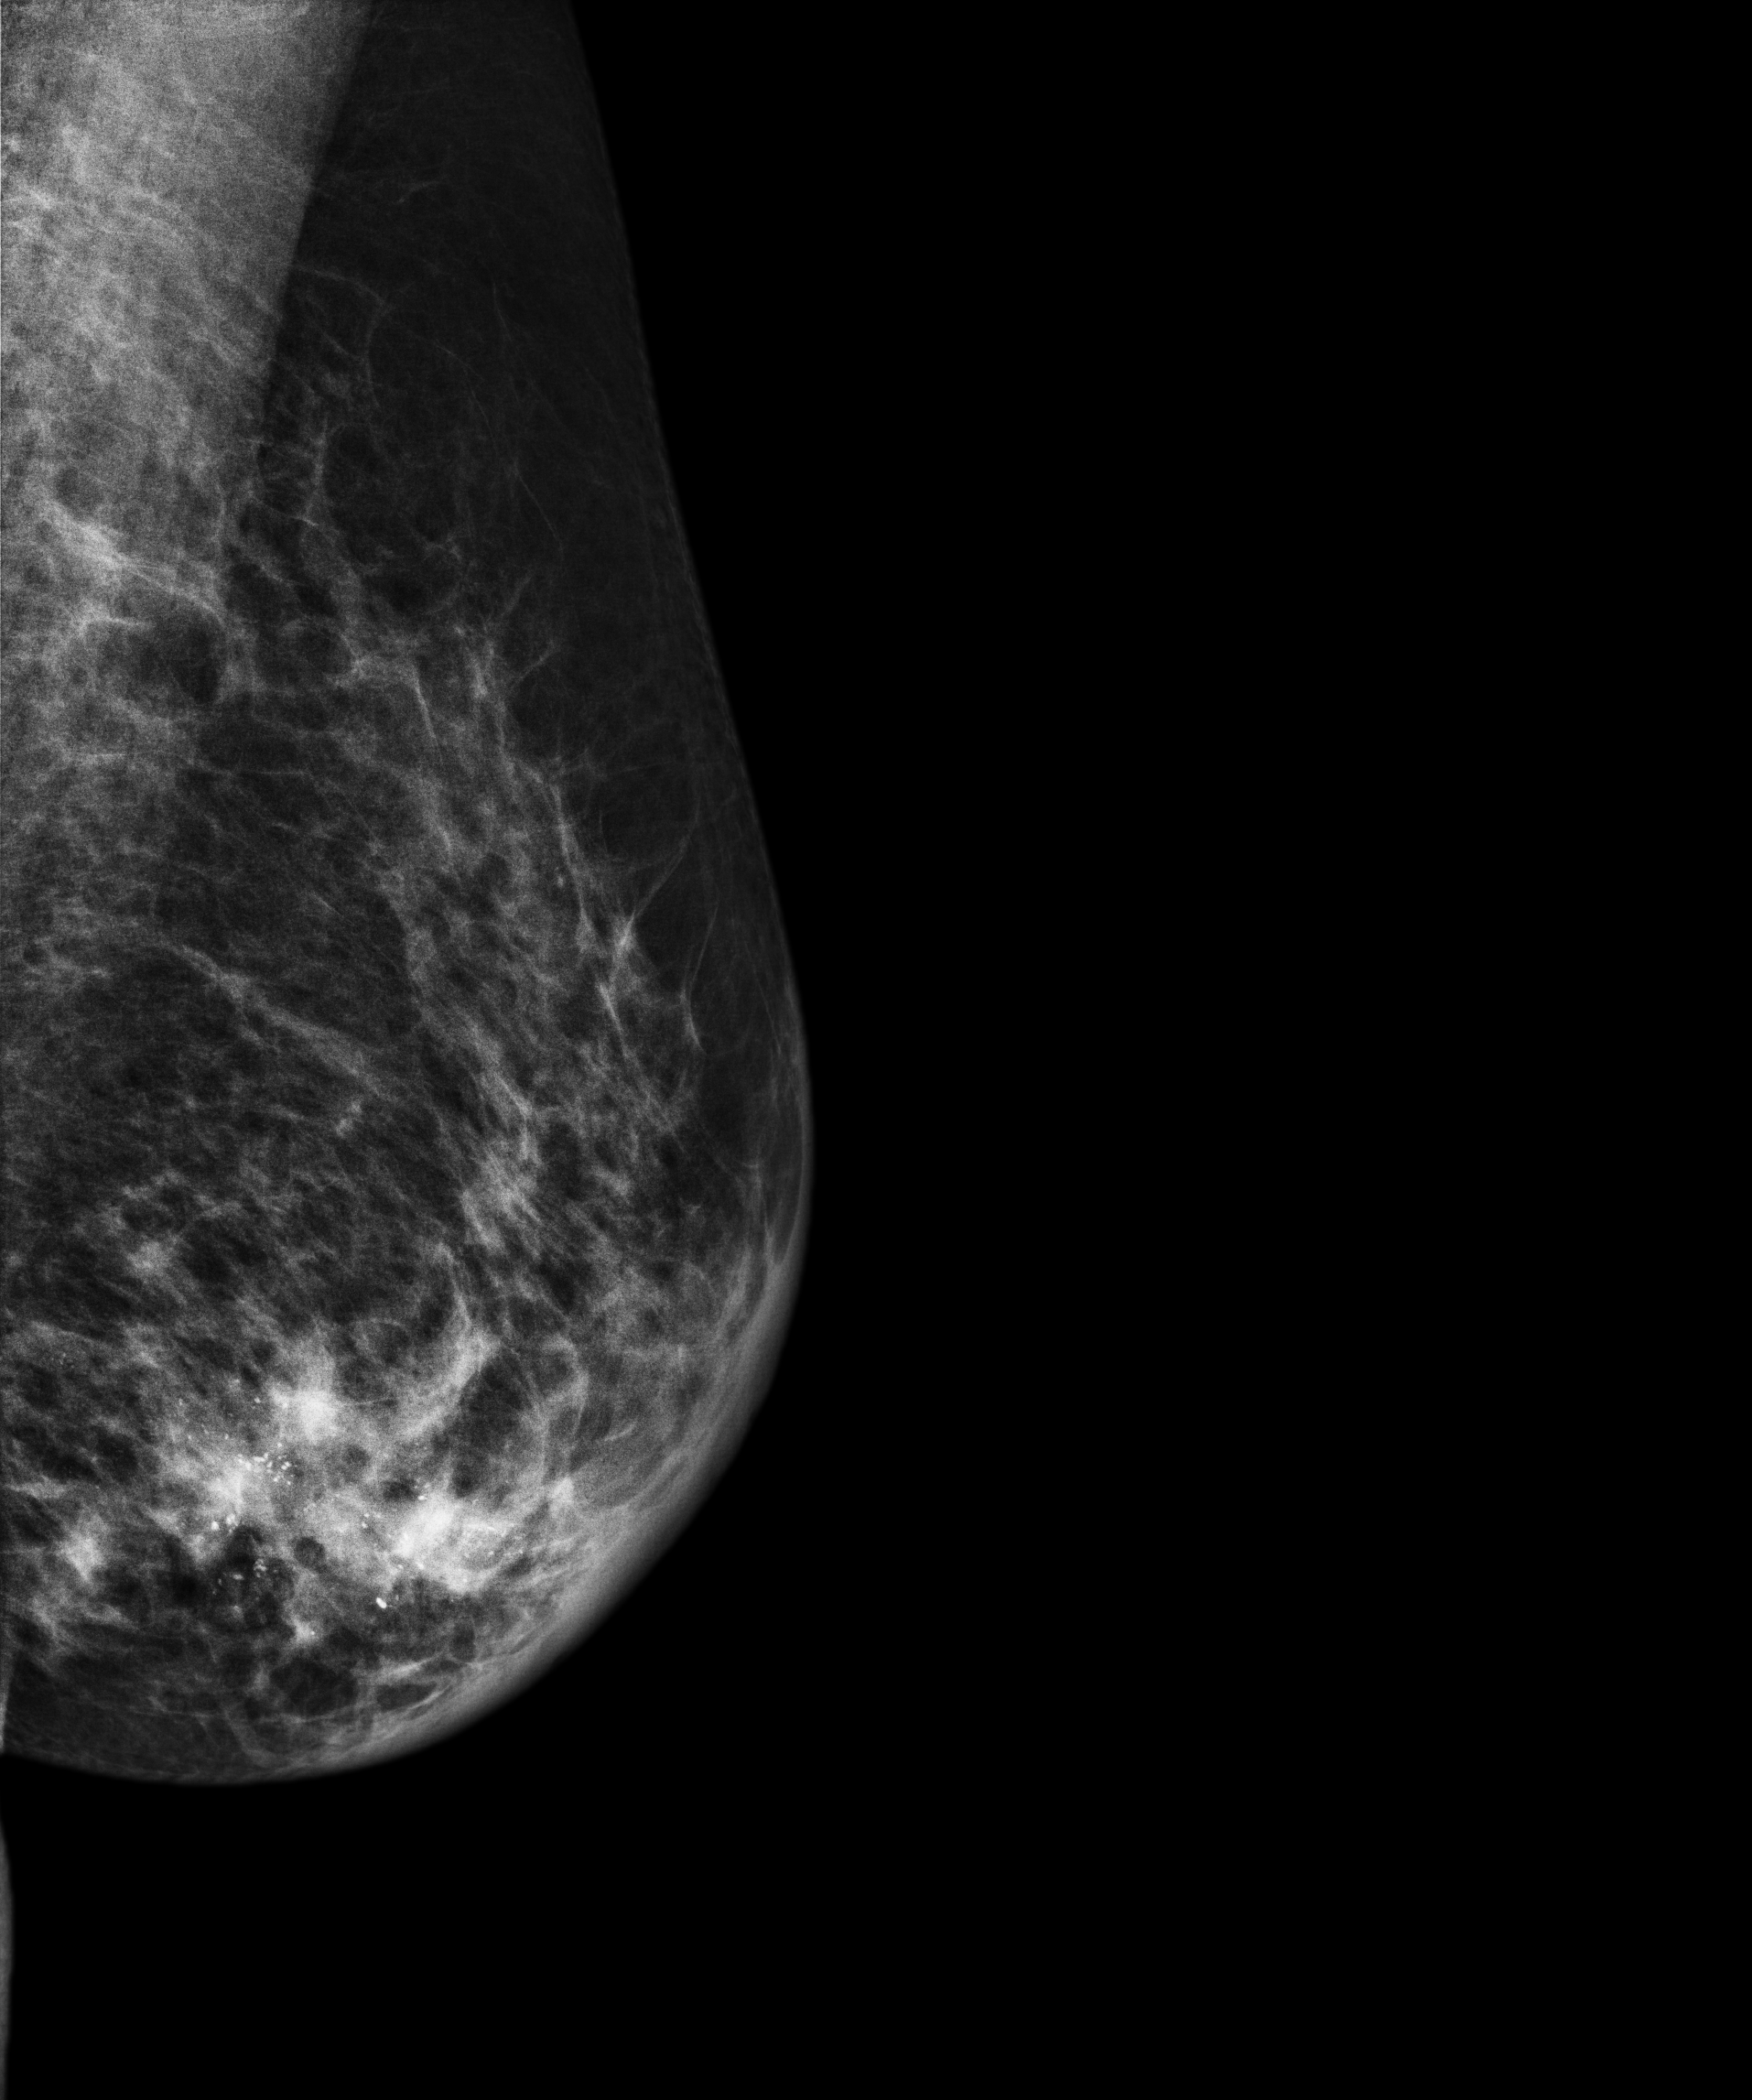
Mammogram — left medio-lateral oblique. Patient age 52.
This breast has calcifications, pathology-confirmed malignant. Molecular subtype: HER2-enriched.